Right-breast mammogram, CC. 64 y/o patient.
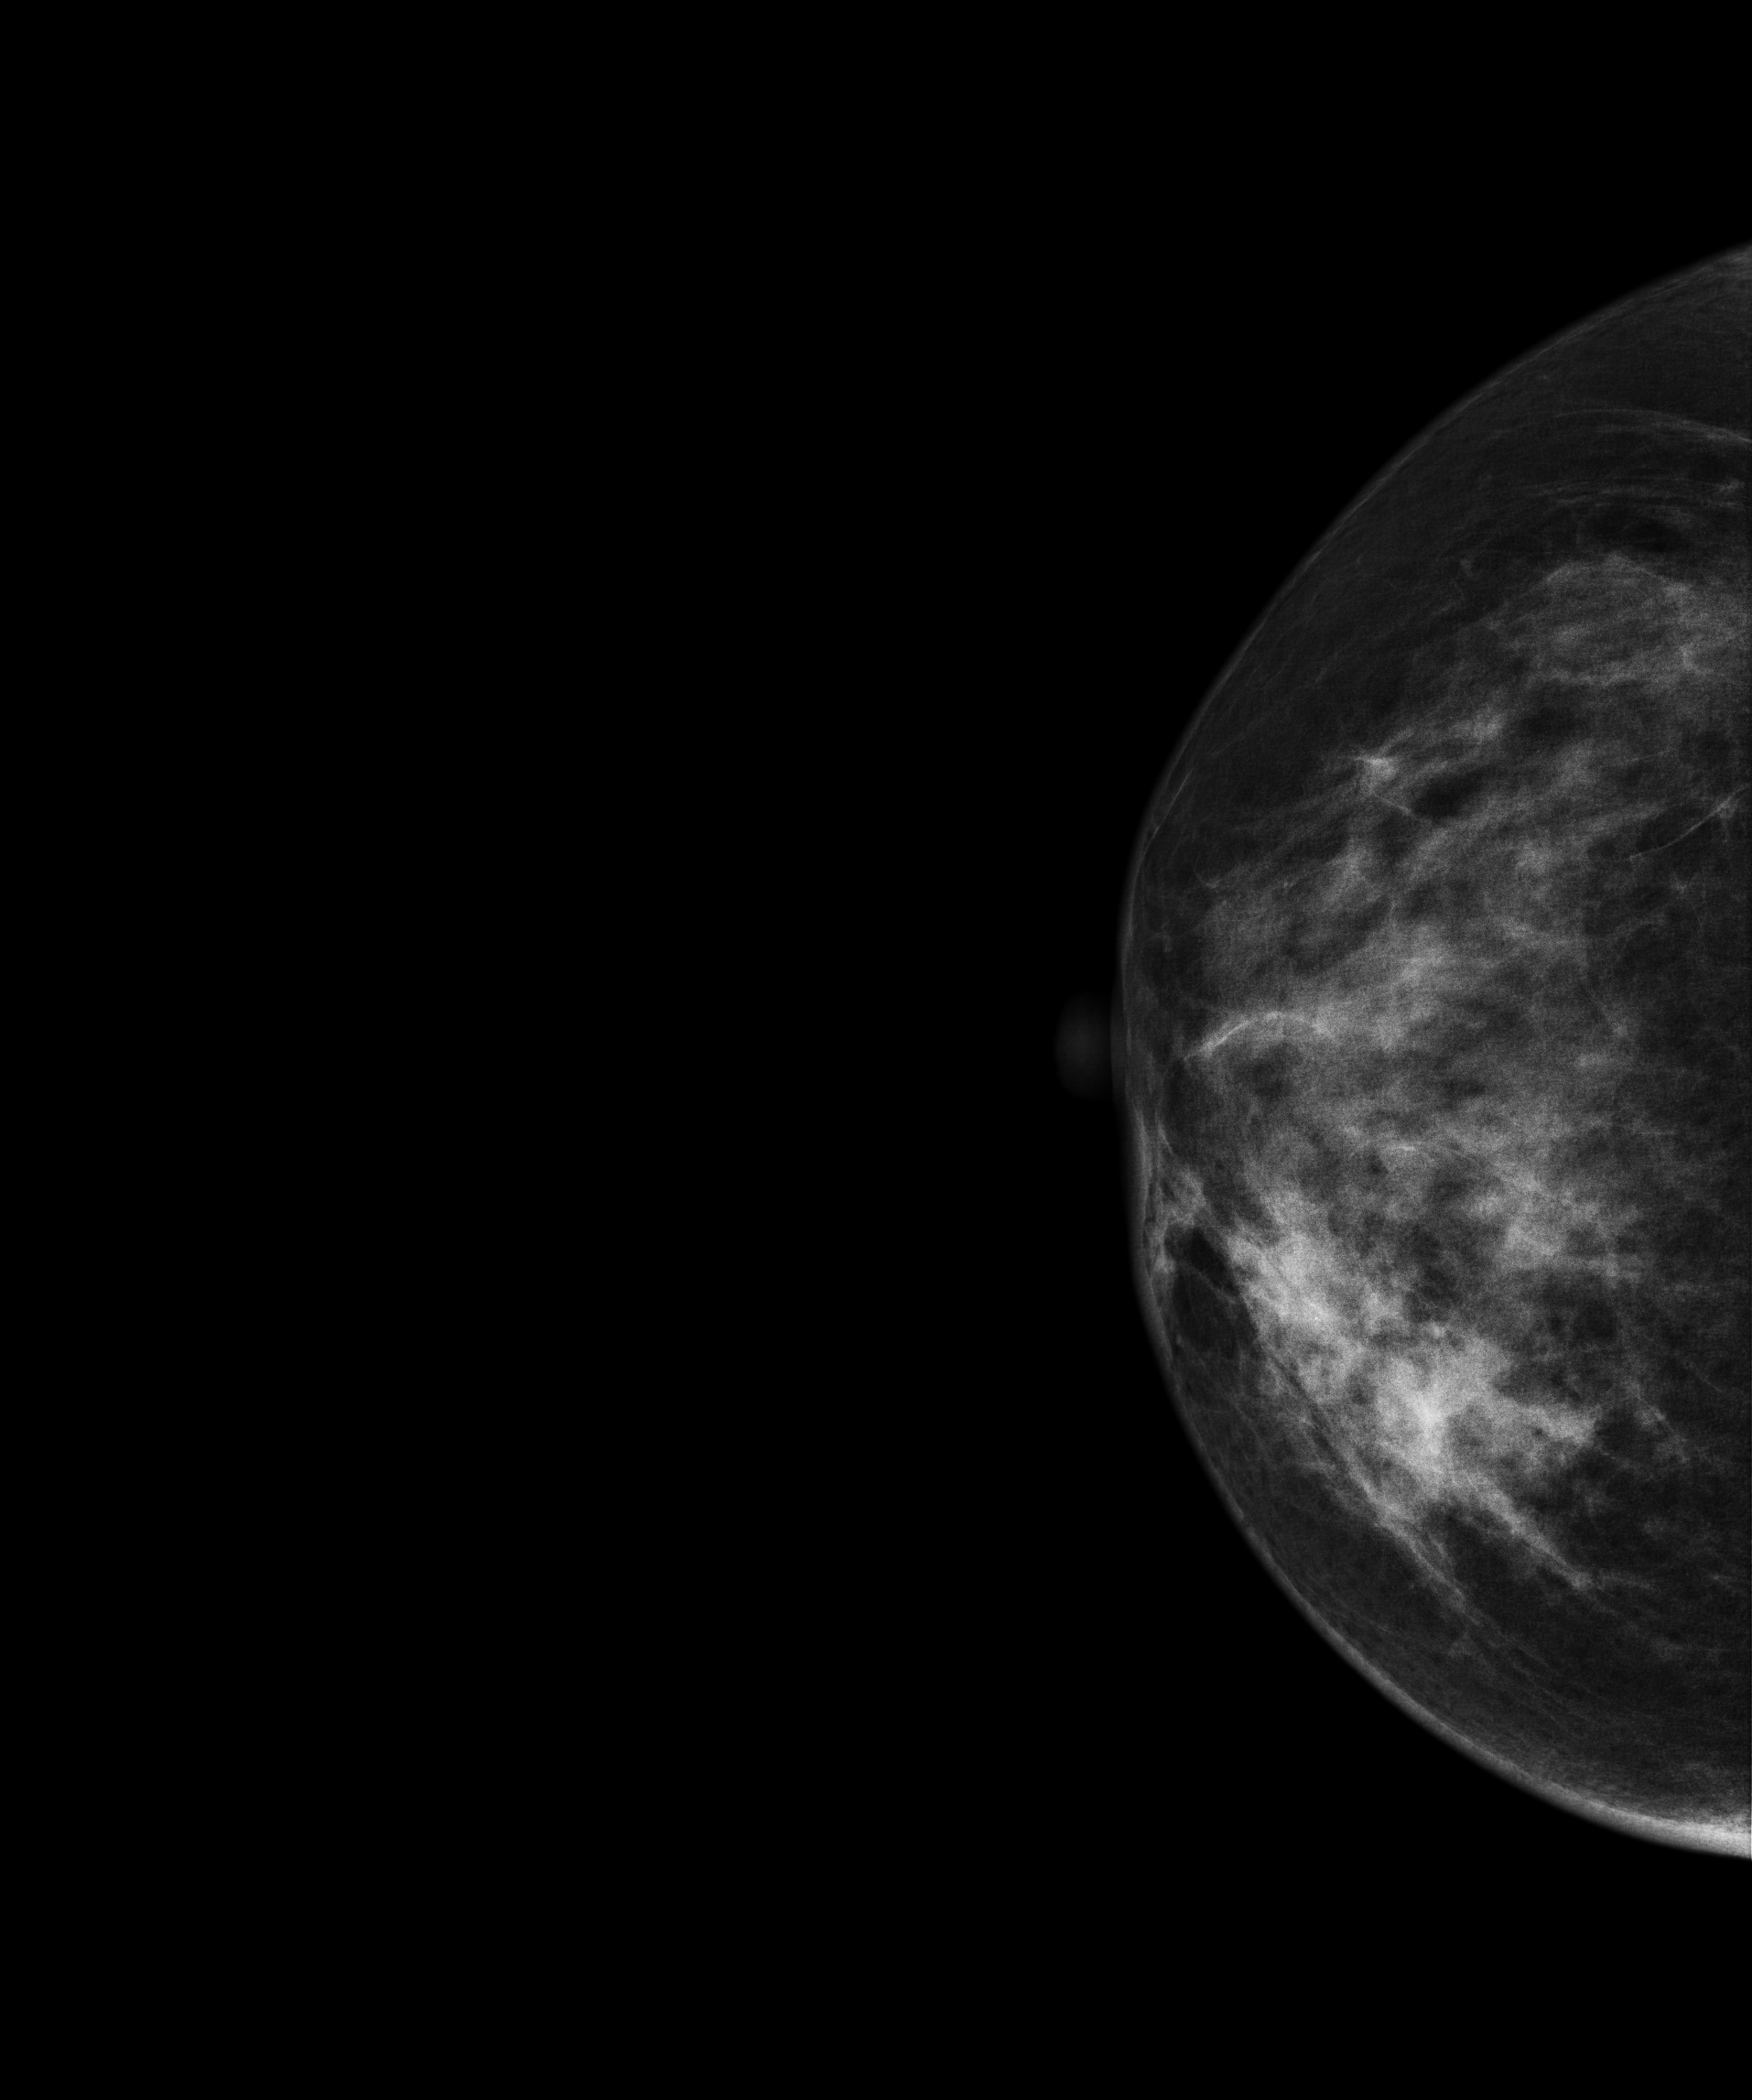
This breast has a mass, biopsy-confirmed malignant. Molecular subtype: luminal B.